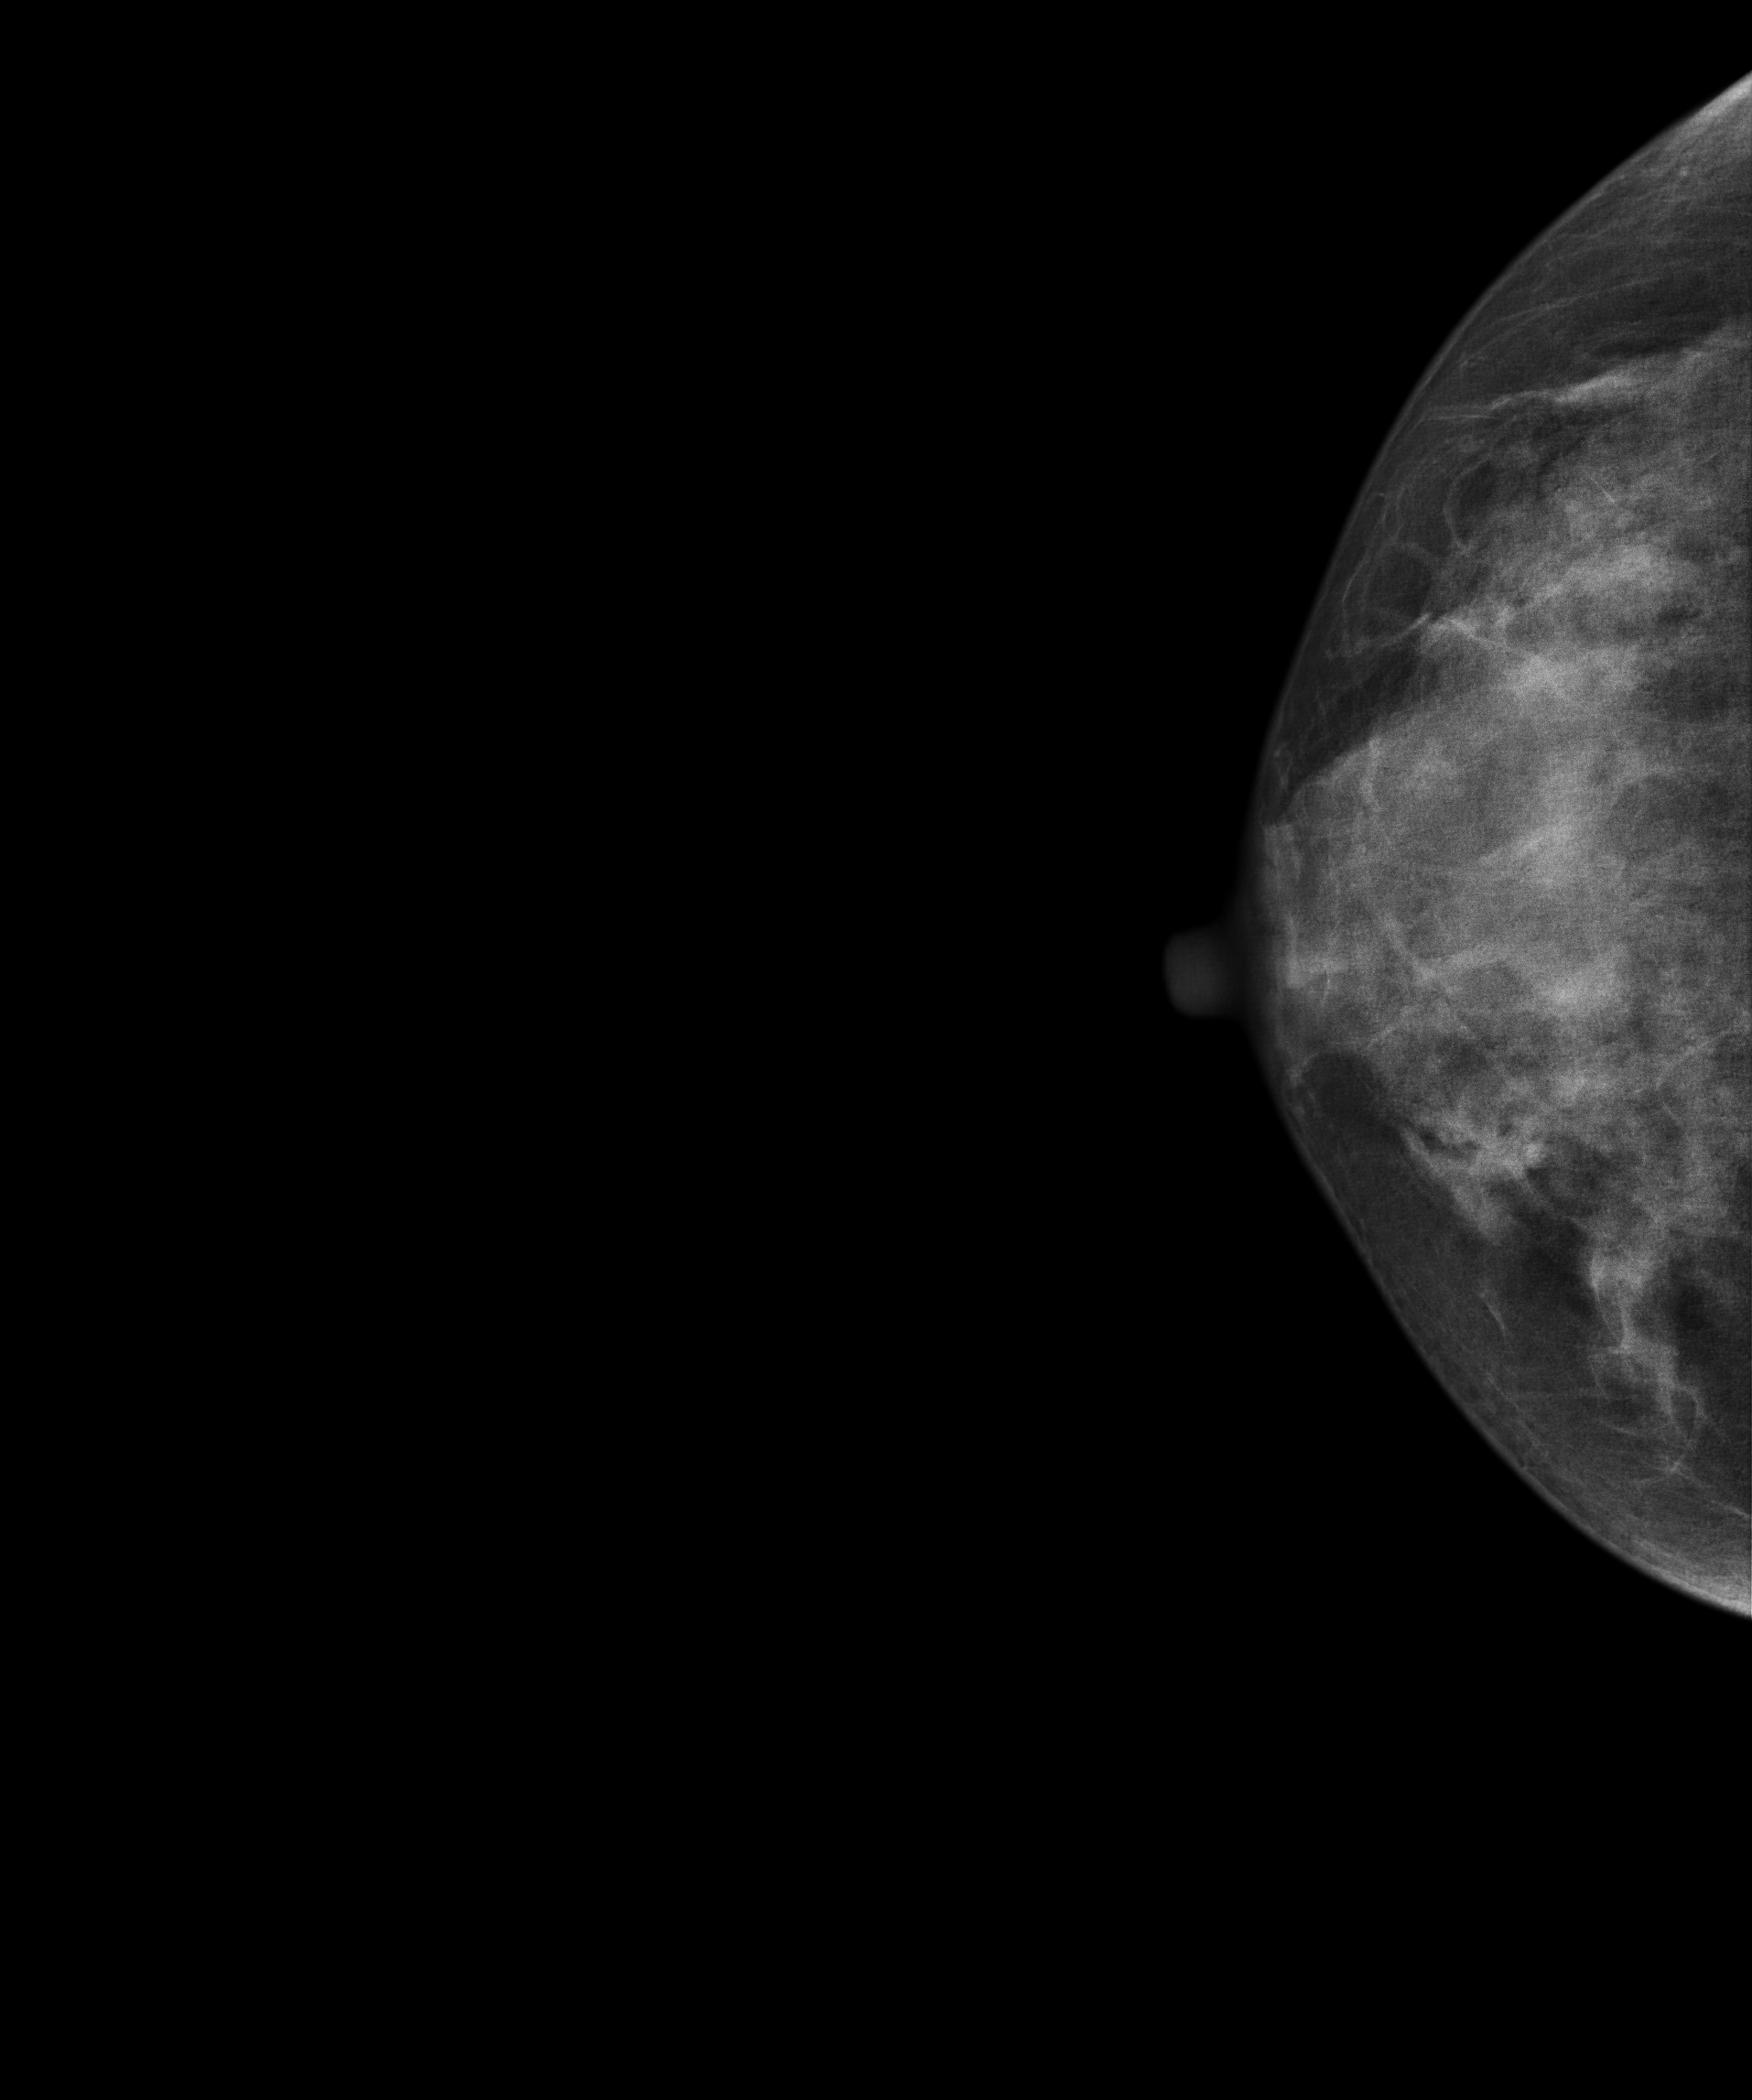
Mammogram — right CC. 29 y/o patient.
Contralateral breast — no documented abnormality on this side.